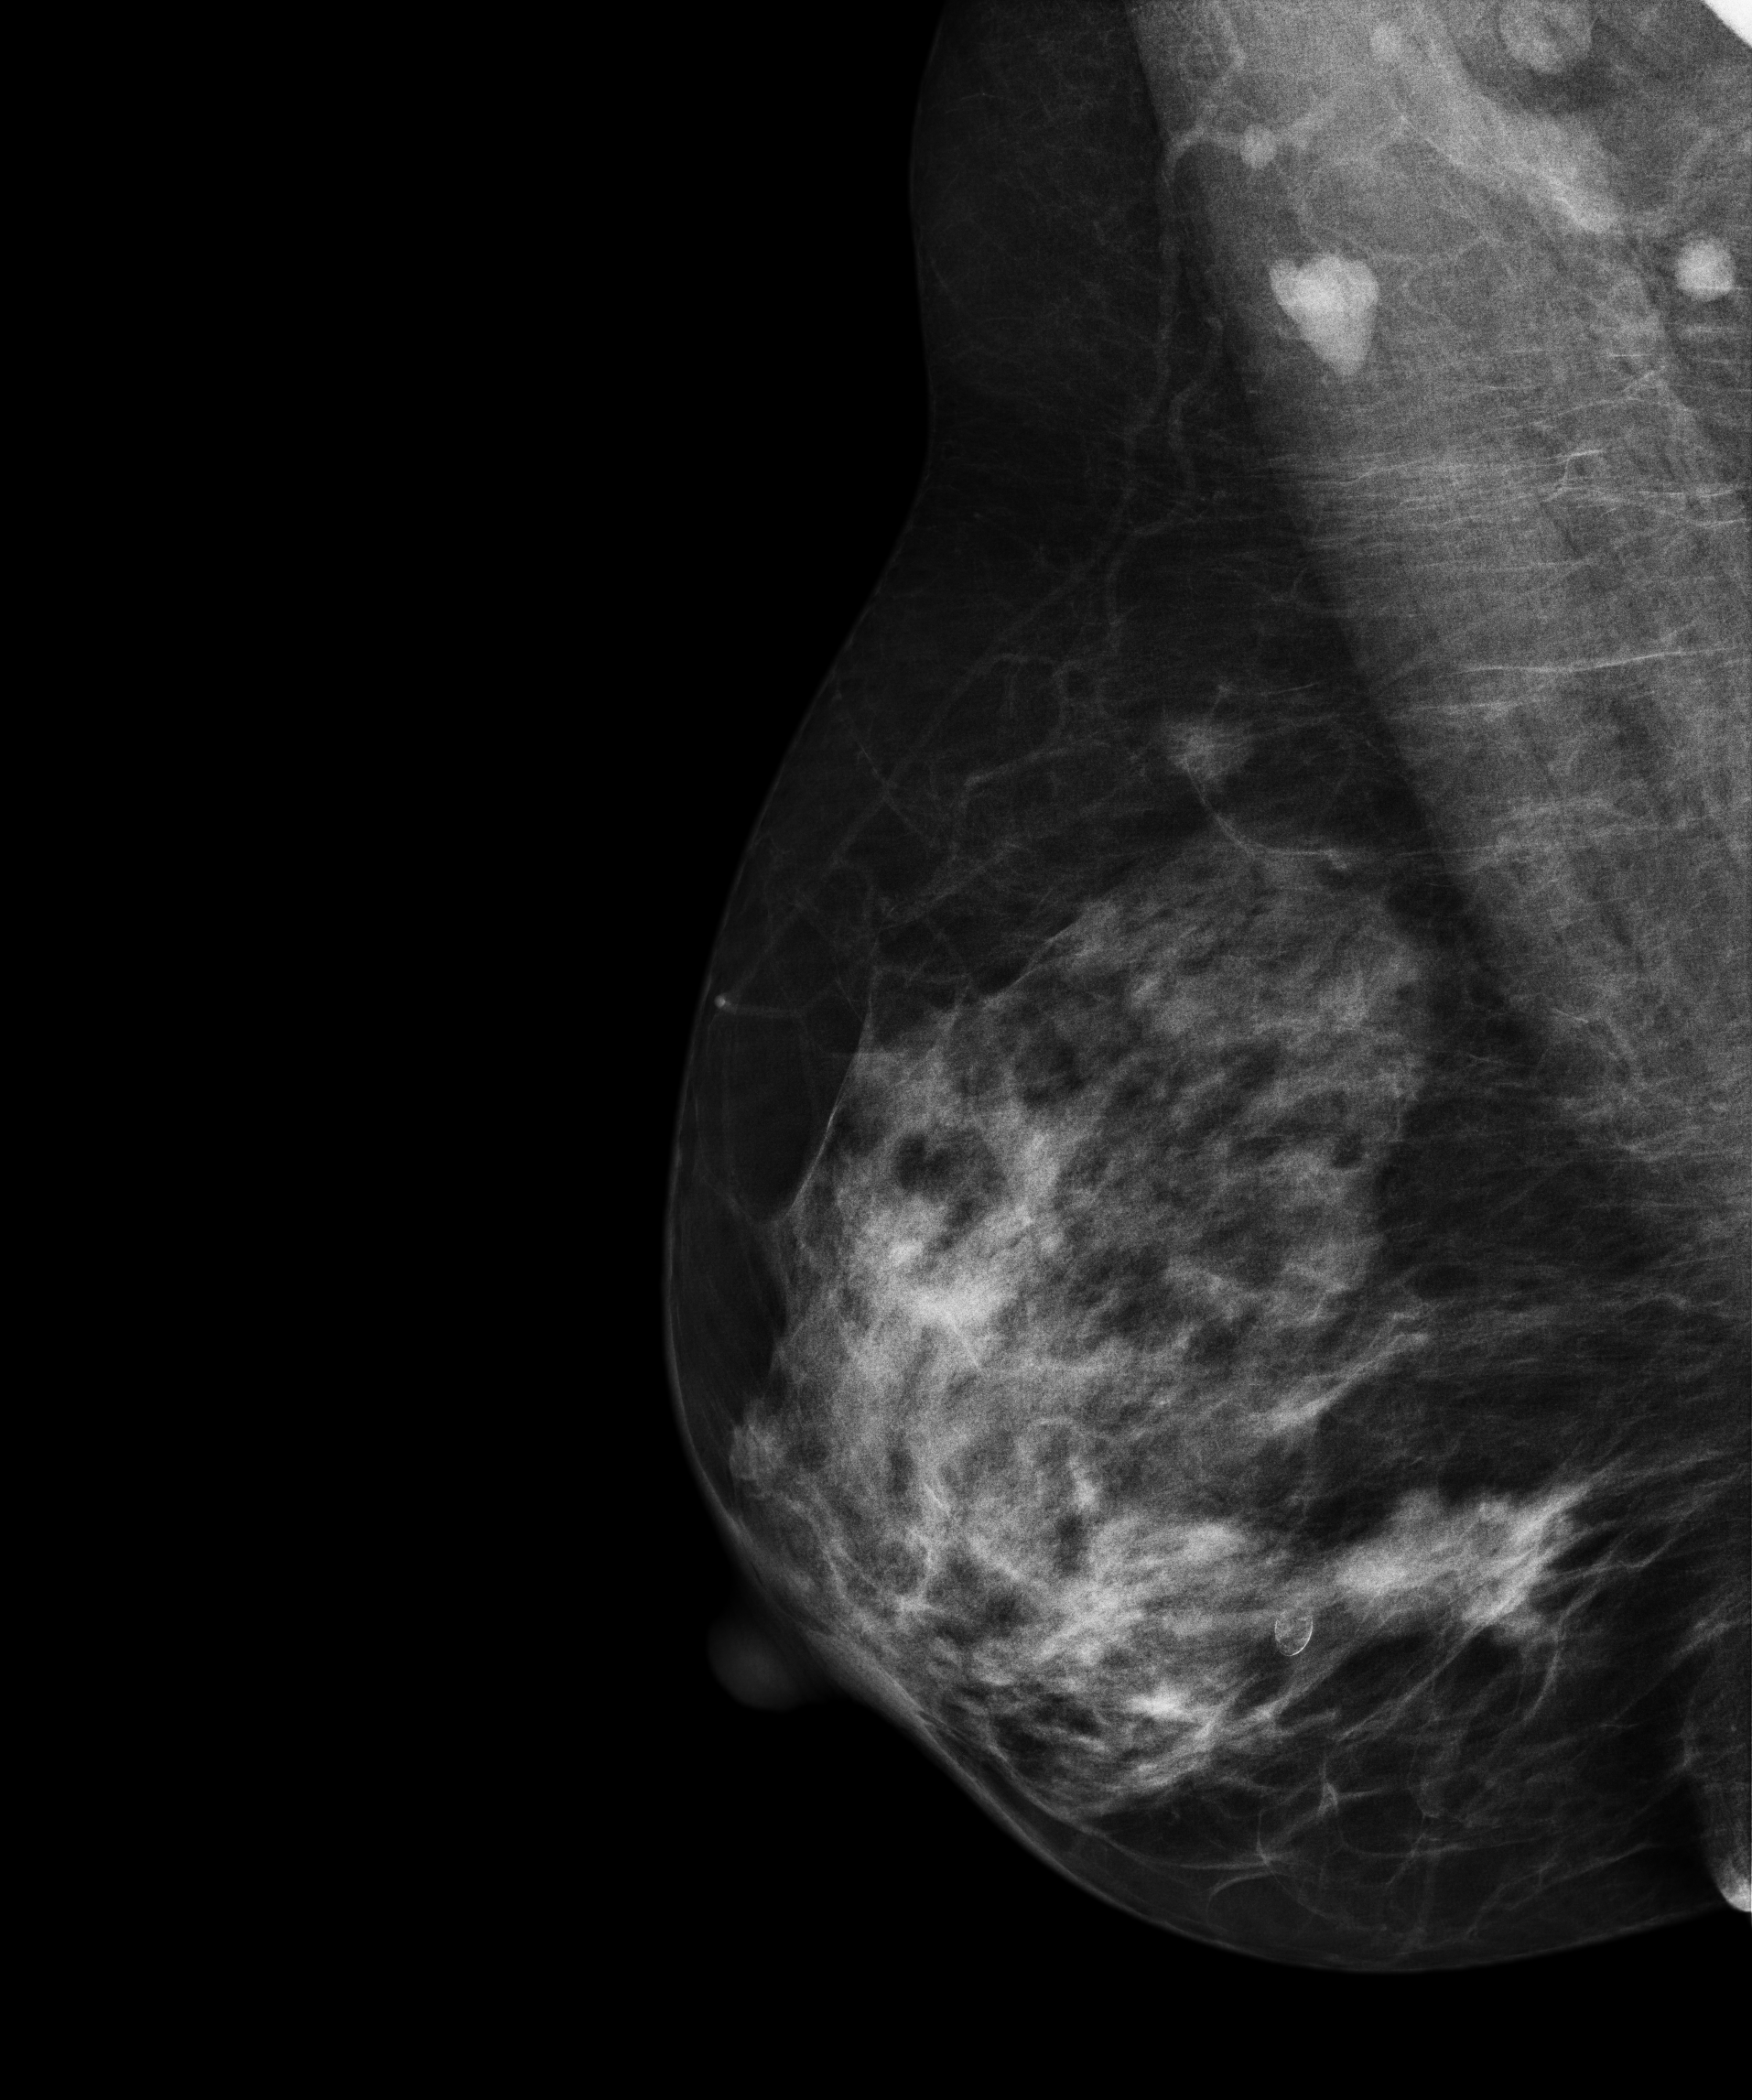
MLO mammogram of the right breast. Patient age 59.
This breast has a mass, biopsy-proven malignant. Molecular subtype: luminal B.